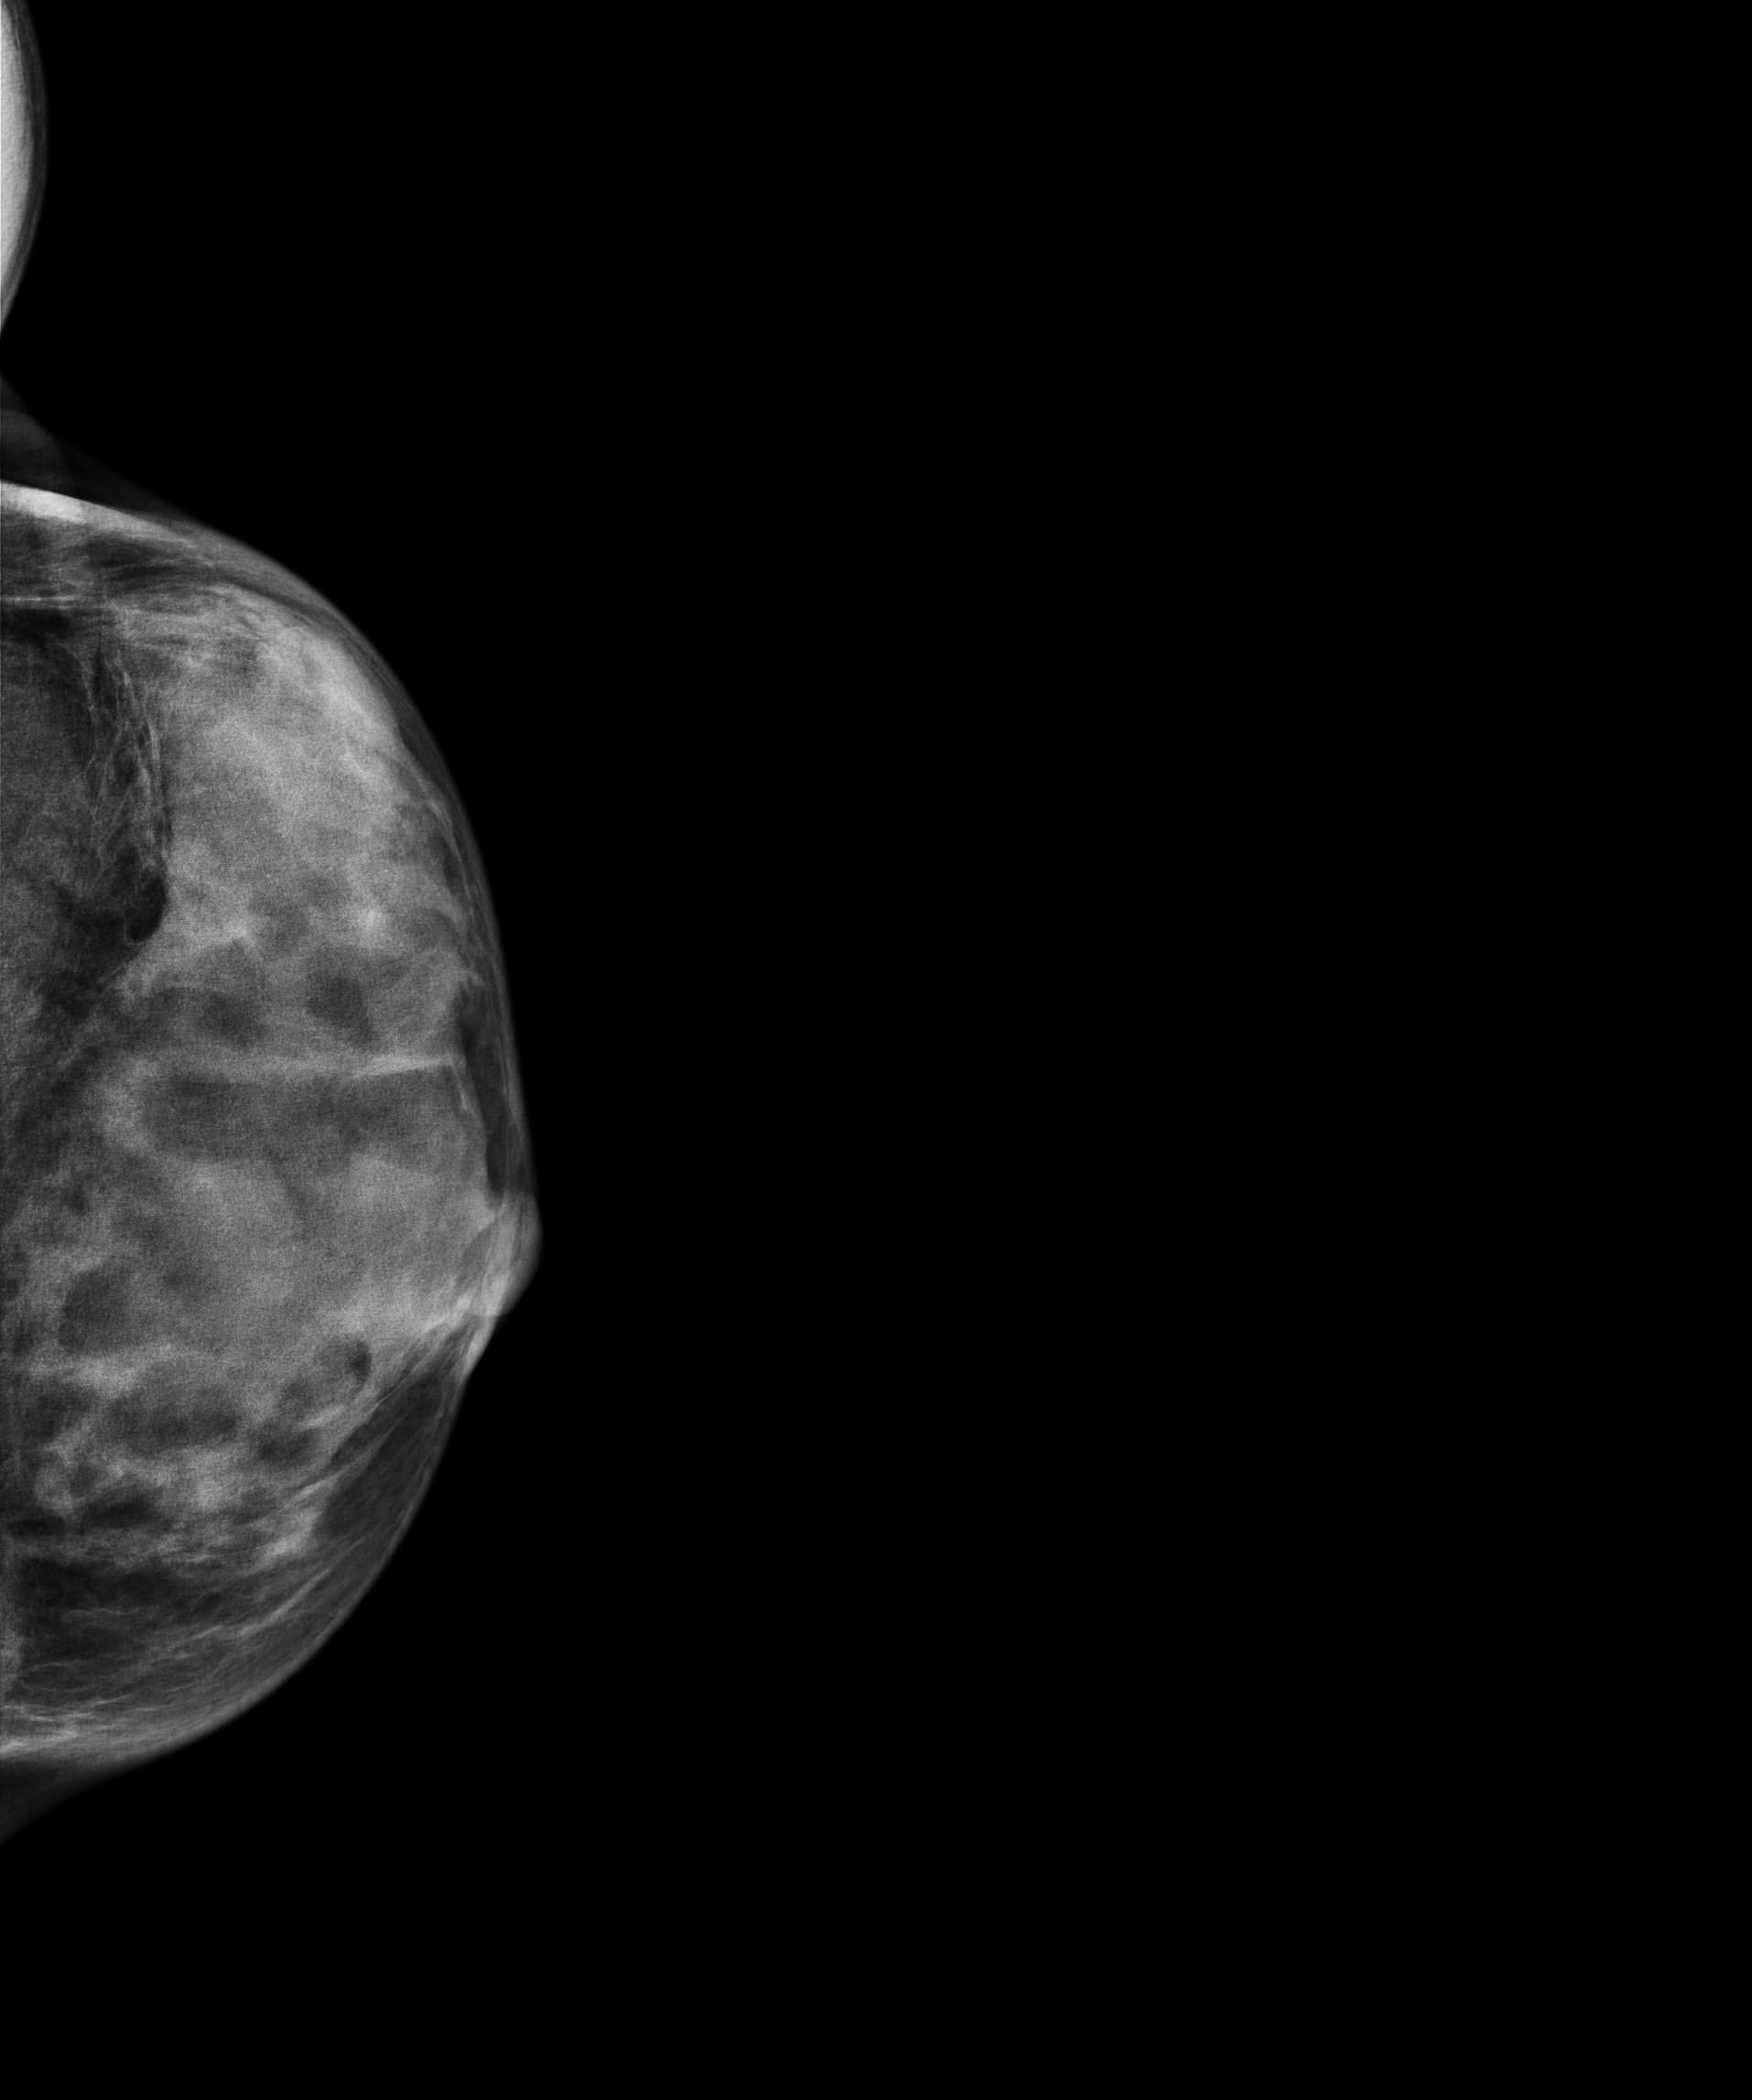
Left-breast mammogram, CC. 29-year-old patient.
This breast has a mass, biopsy-proven malignant. Molecular subtype: triple-negative.